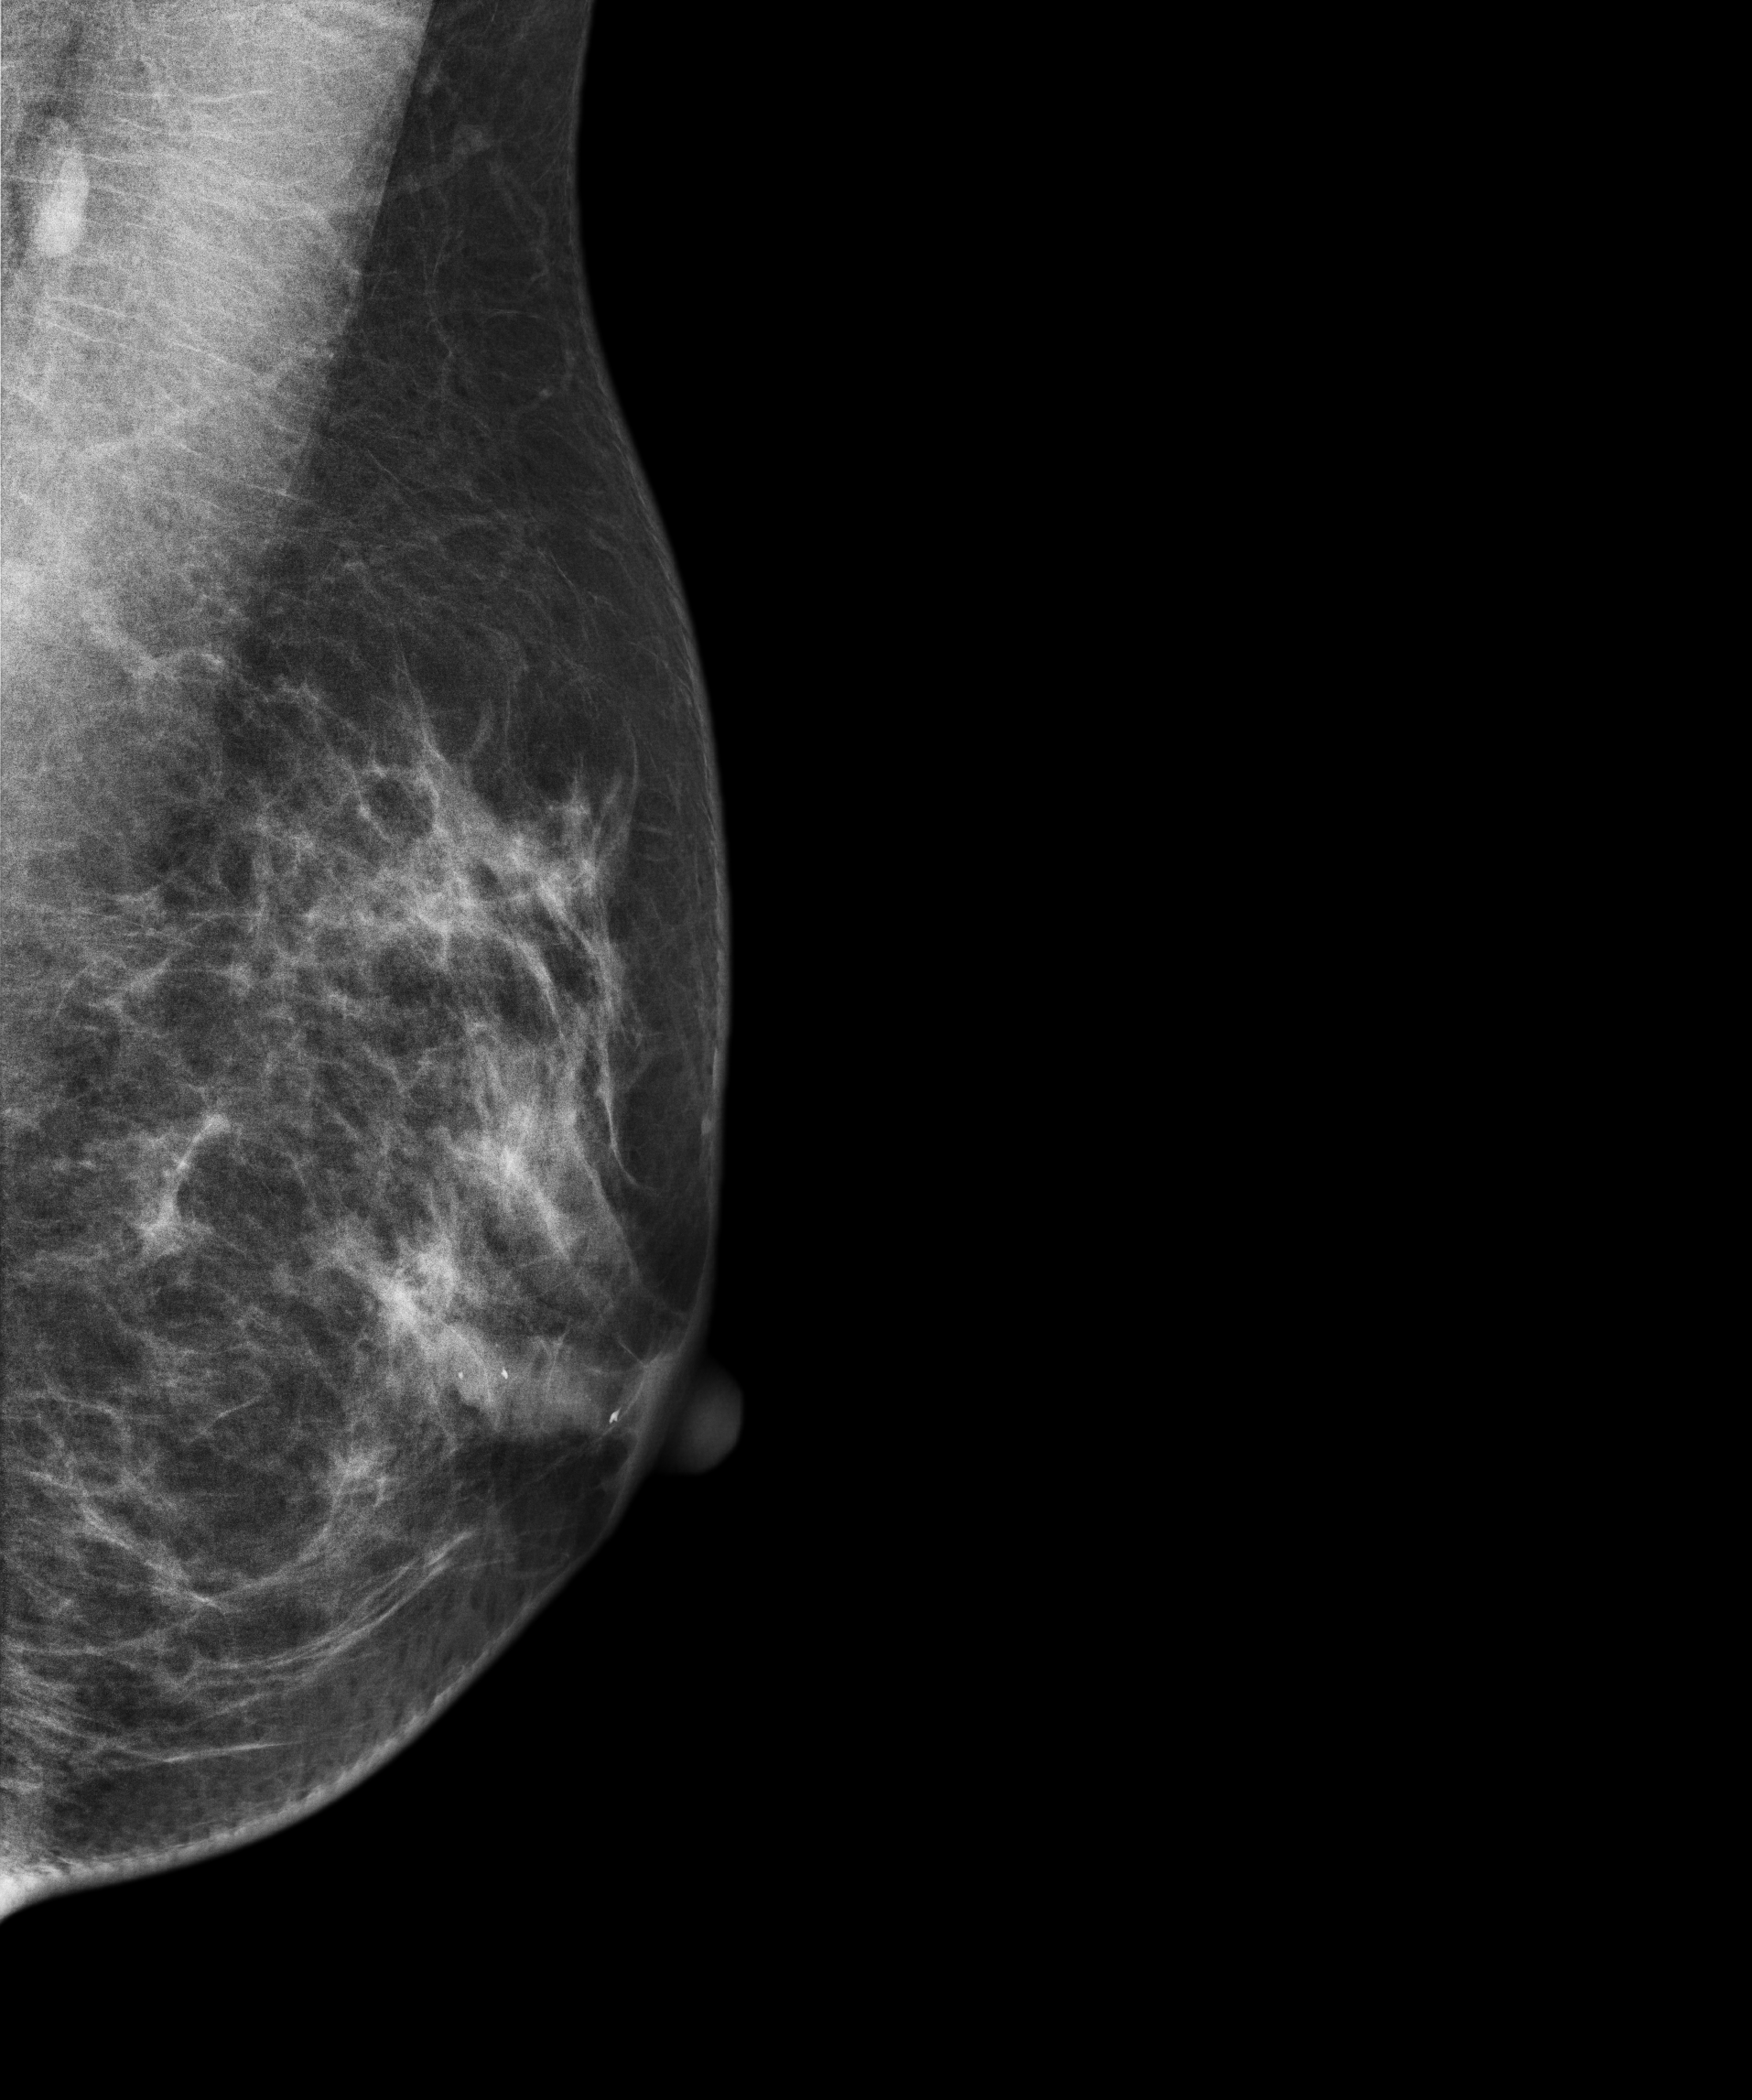
Medio-lateral oblique mammogram of the left breast. 33 y/o patient.
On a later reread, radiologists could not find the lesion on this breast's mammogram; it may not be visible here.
This breast has a mass and calcifications, pathology-confirmed benign.